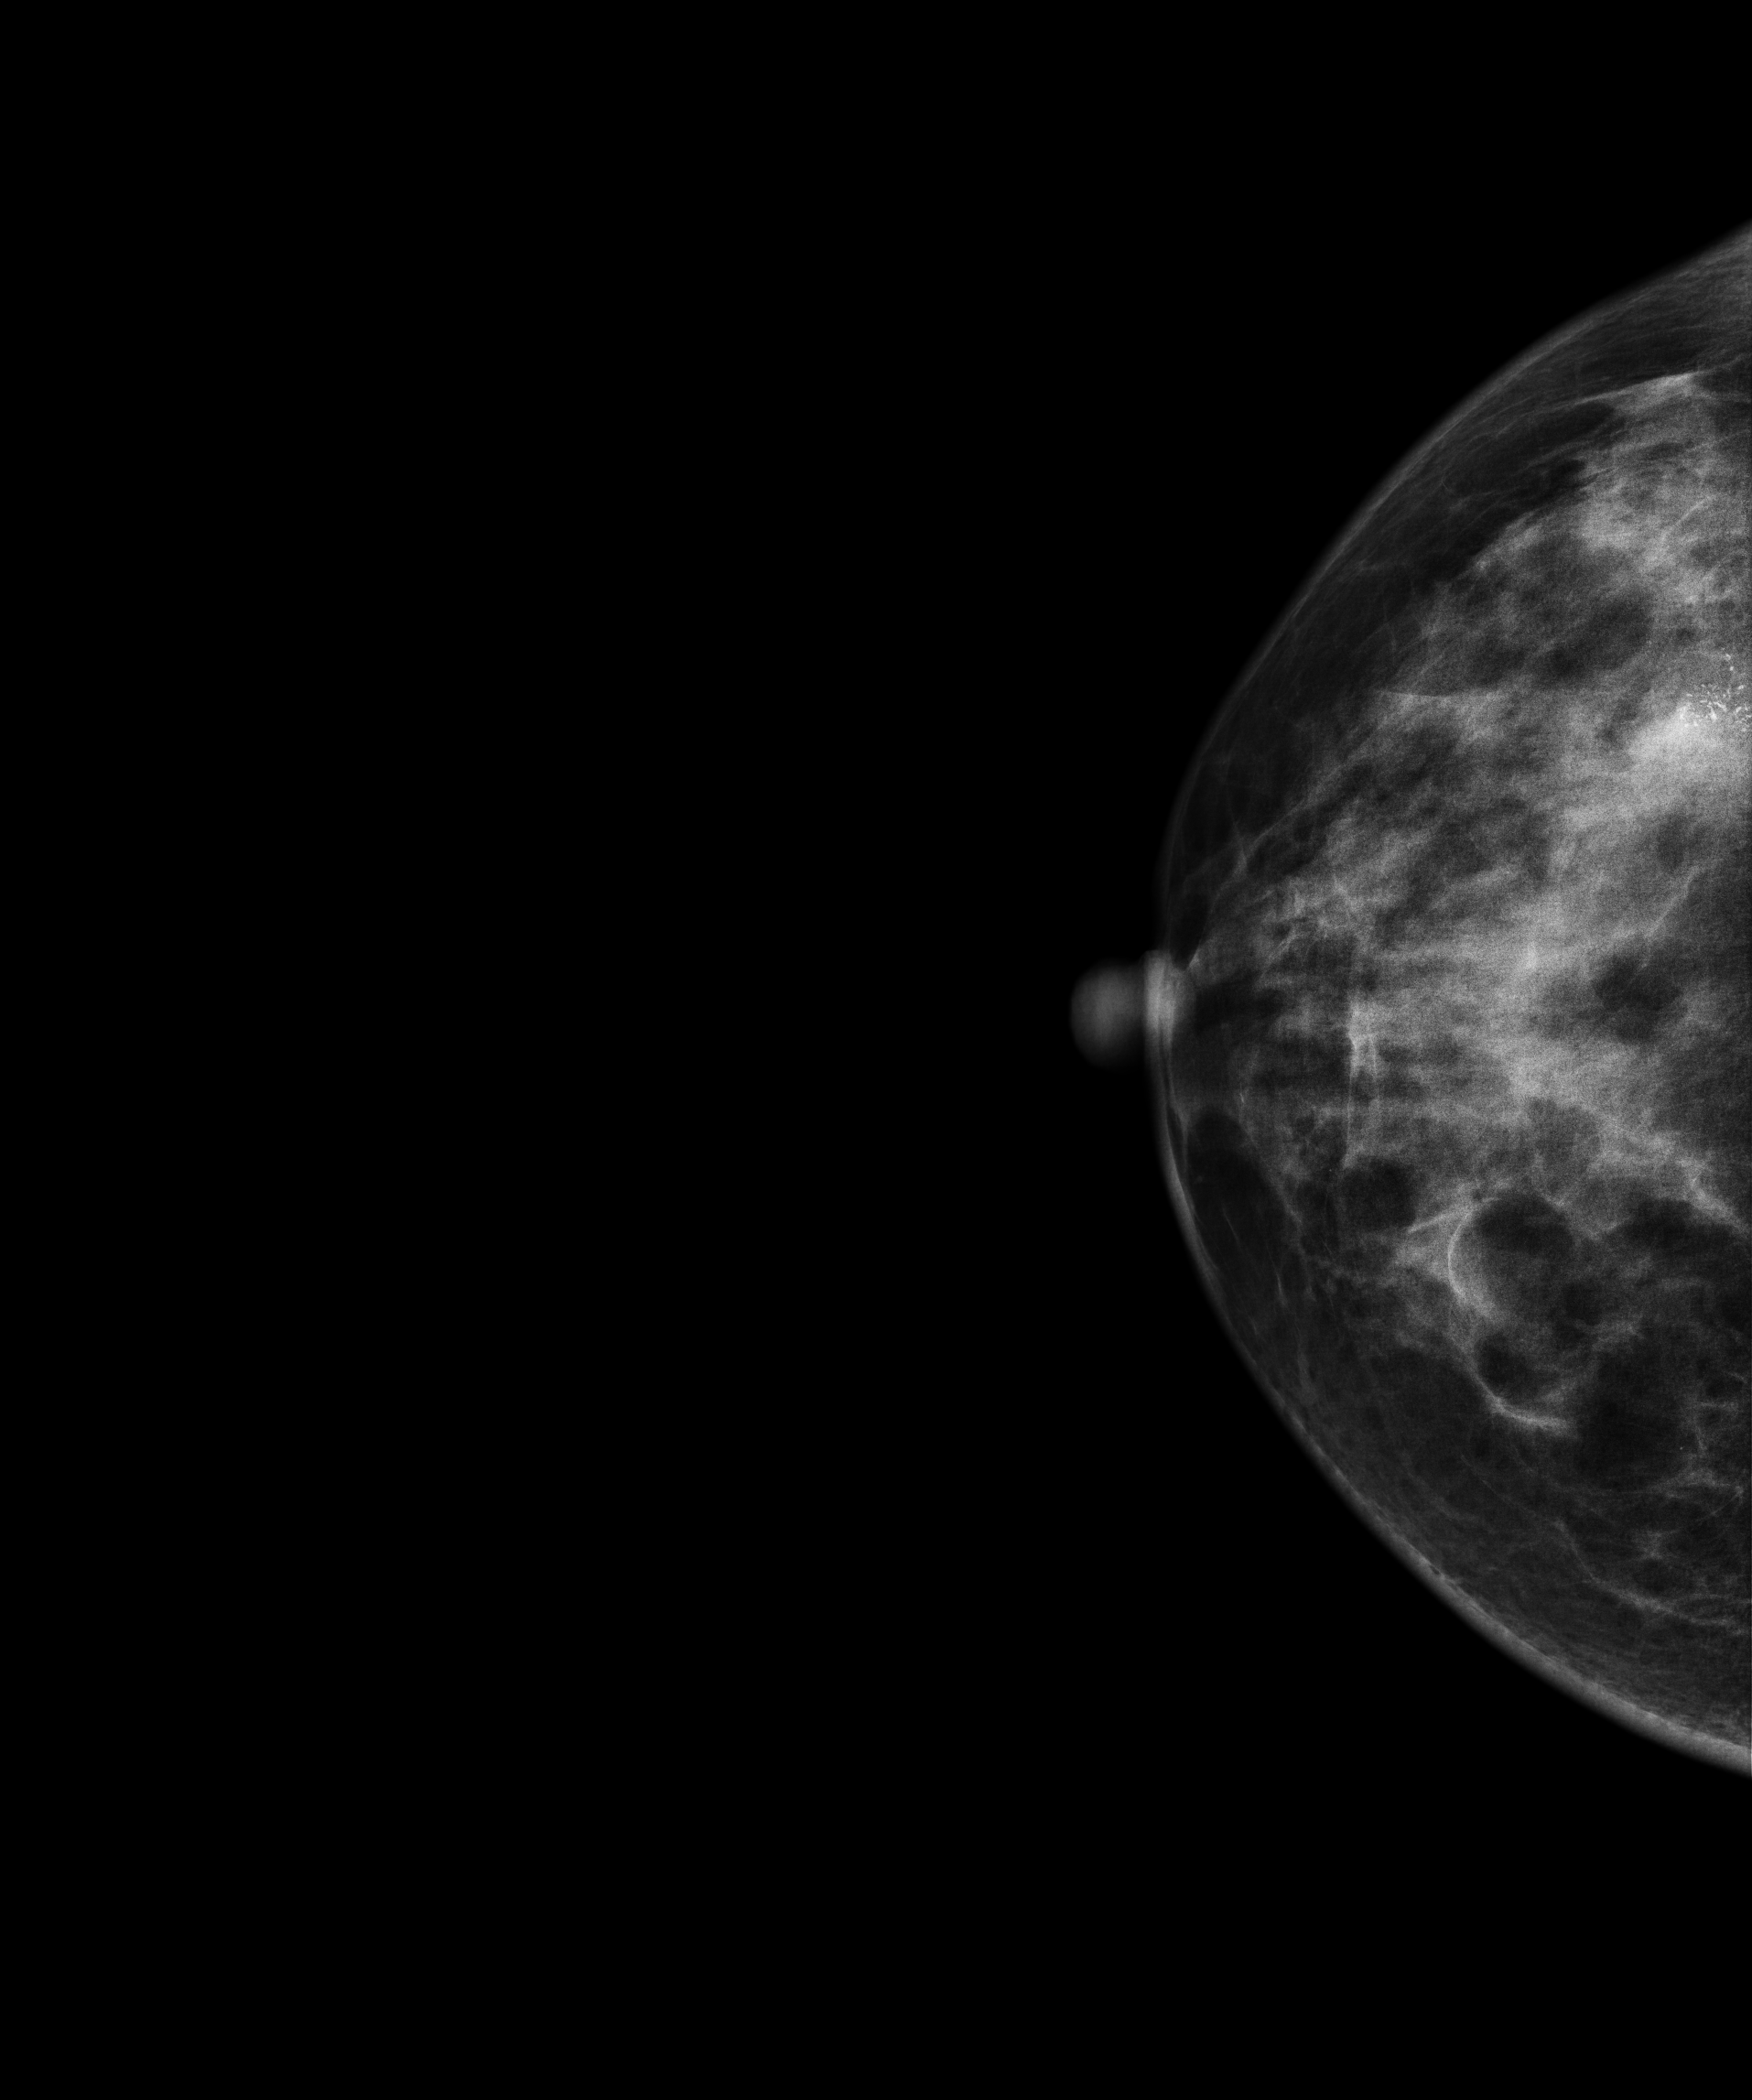
Digital mammography. Right breast, cranio-caudal projection. 45-year-old patient.
This breast has a mass and calcifications, biopsy-proven malignant.